Mammogram, right breast, MLO view. 42 y/o patient.
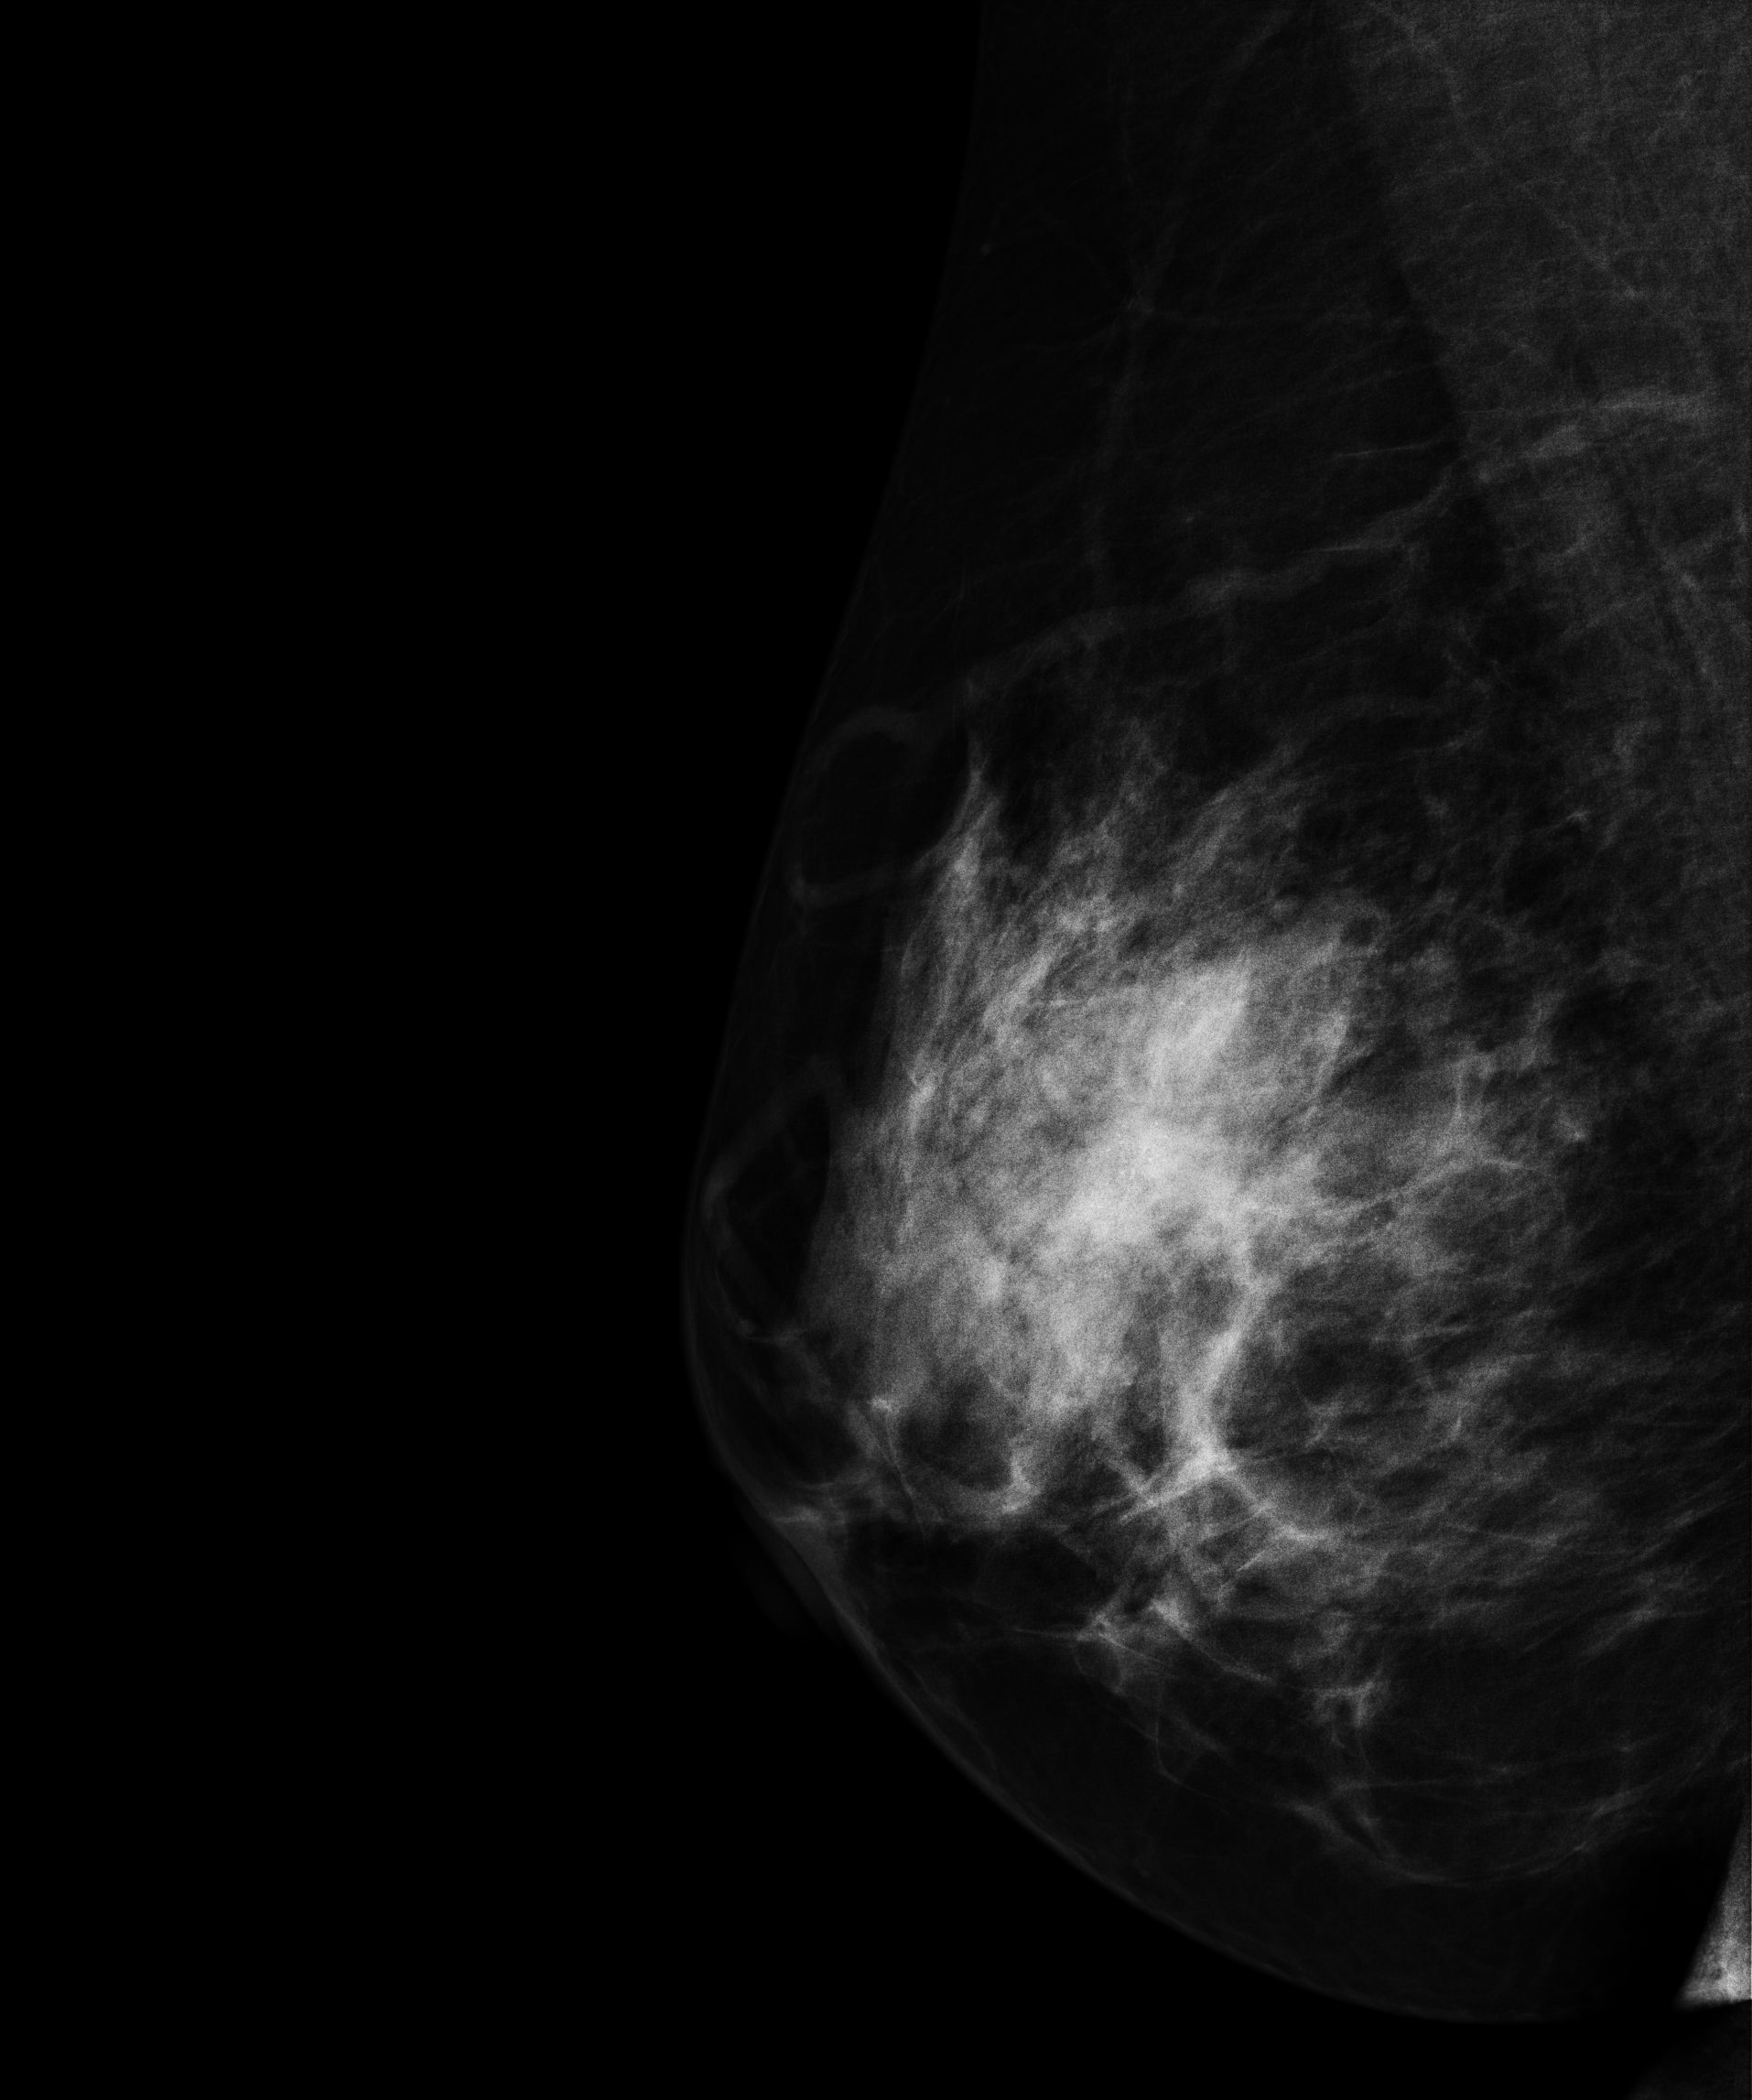
This breast has calcifications, biopsy-confirmed malignant.